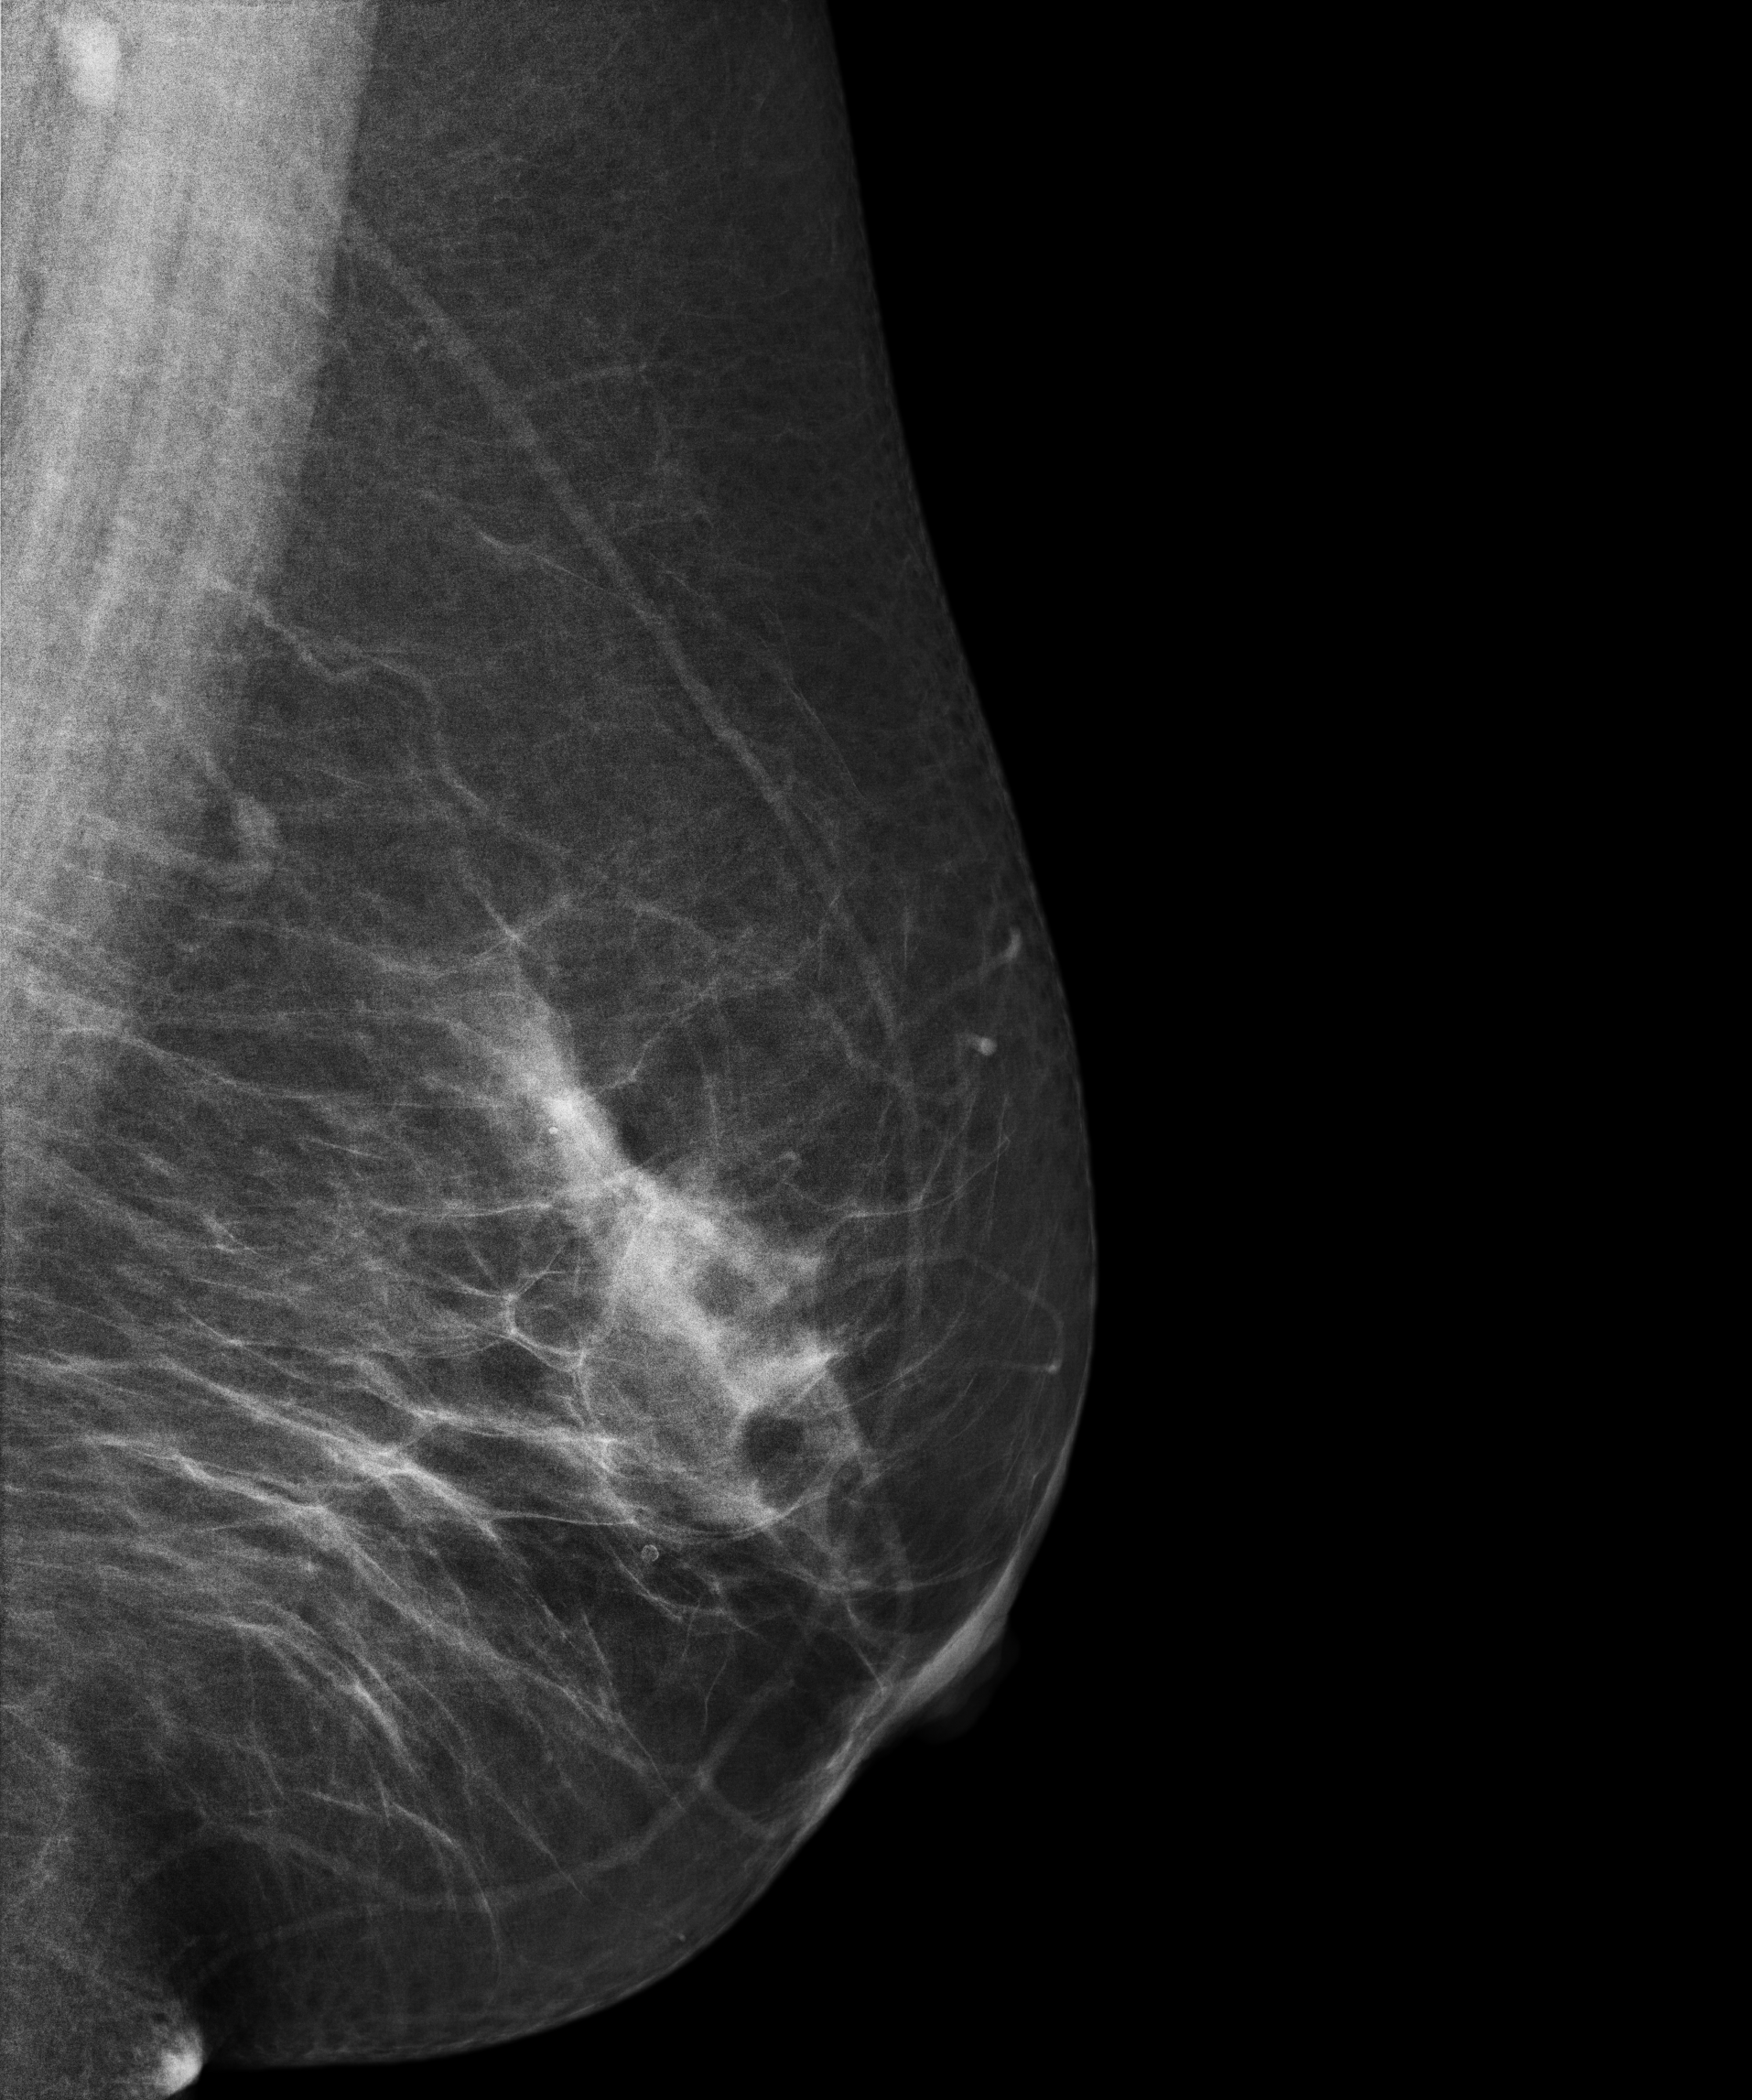
Digital mammography. Left breast, MLO projection. 53 y/o patient.
Contralateral breast — no documented abnormality on this side.